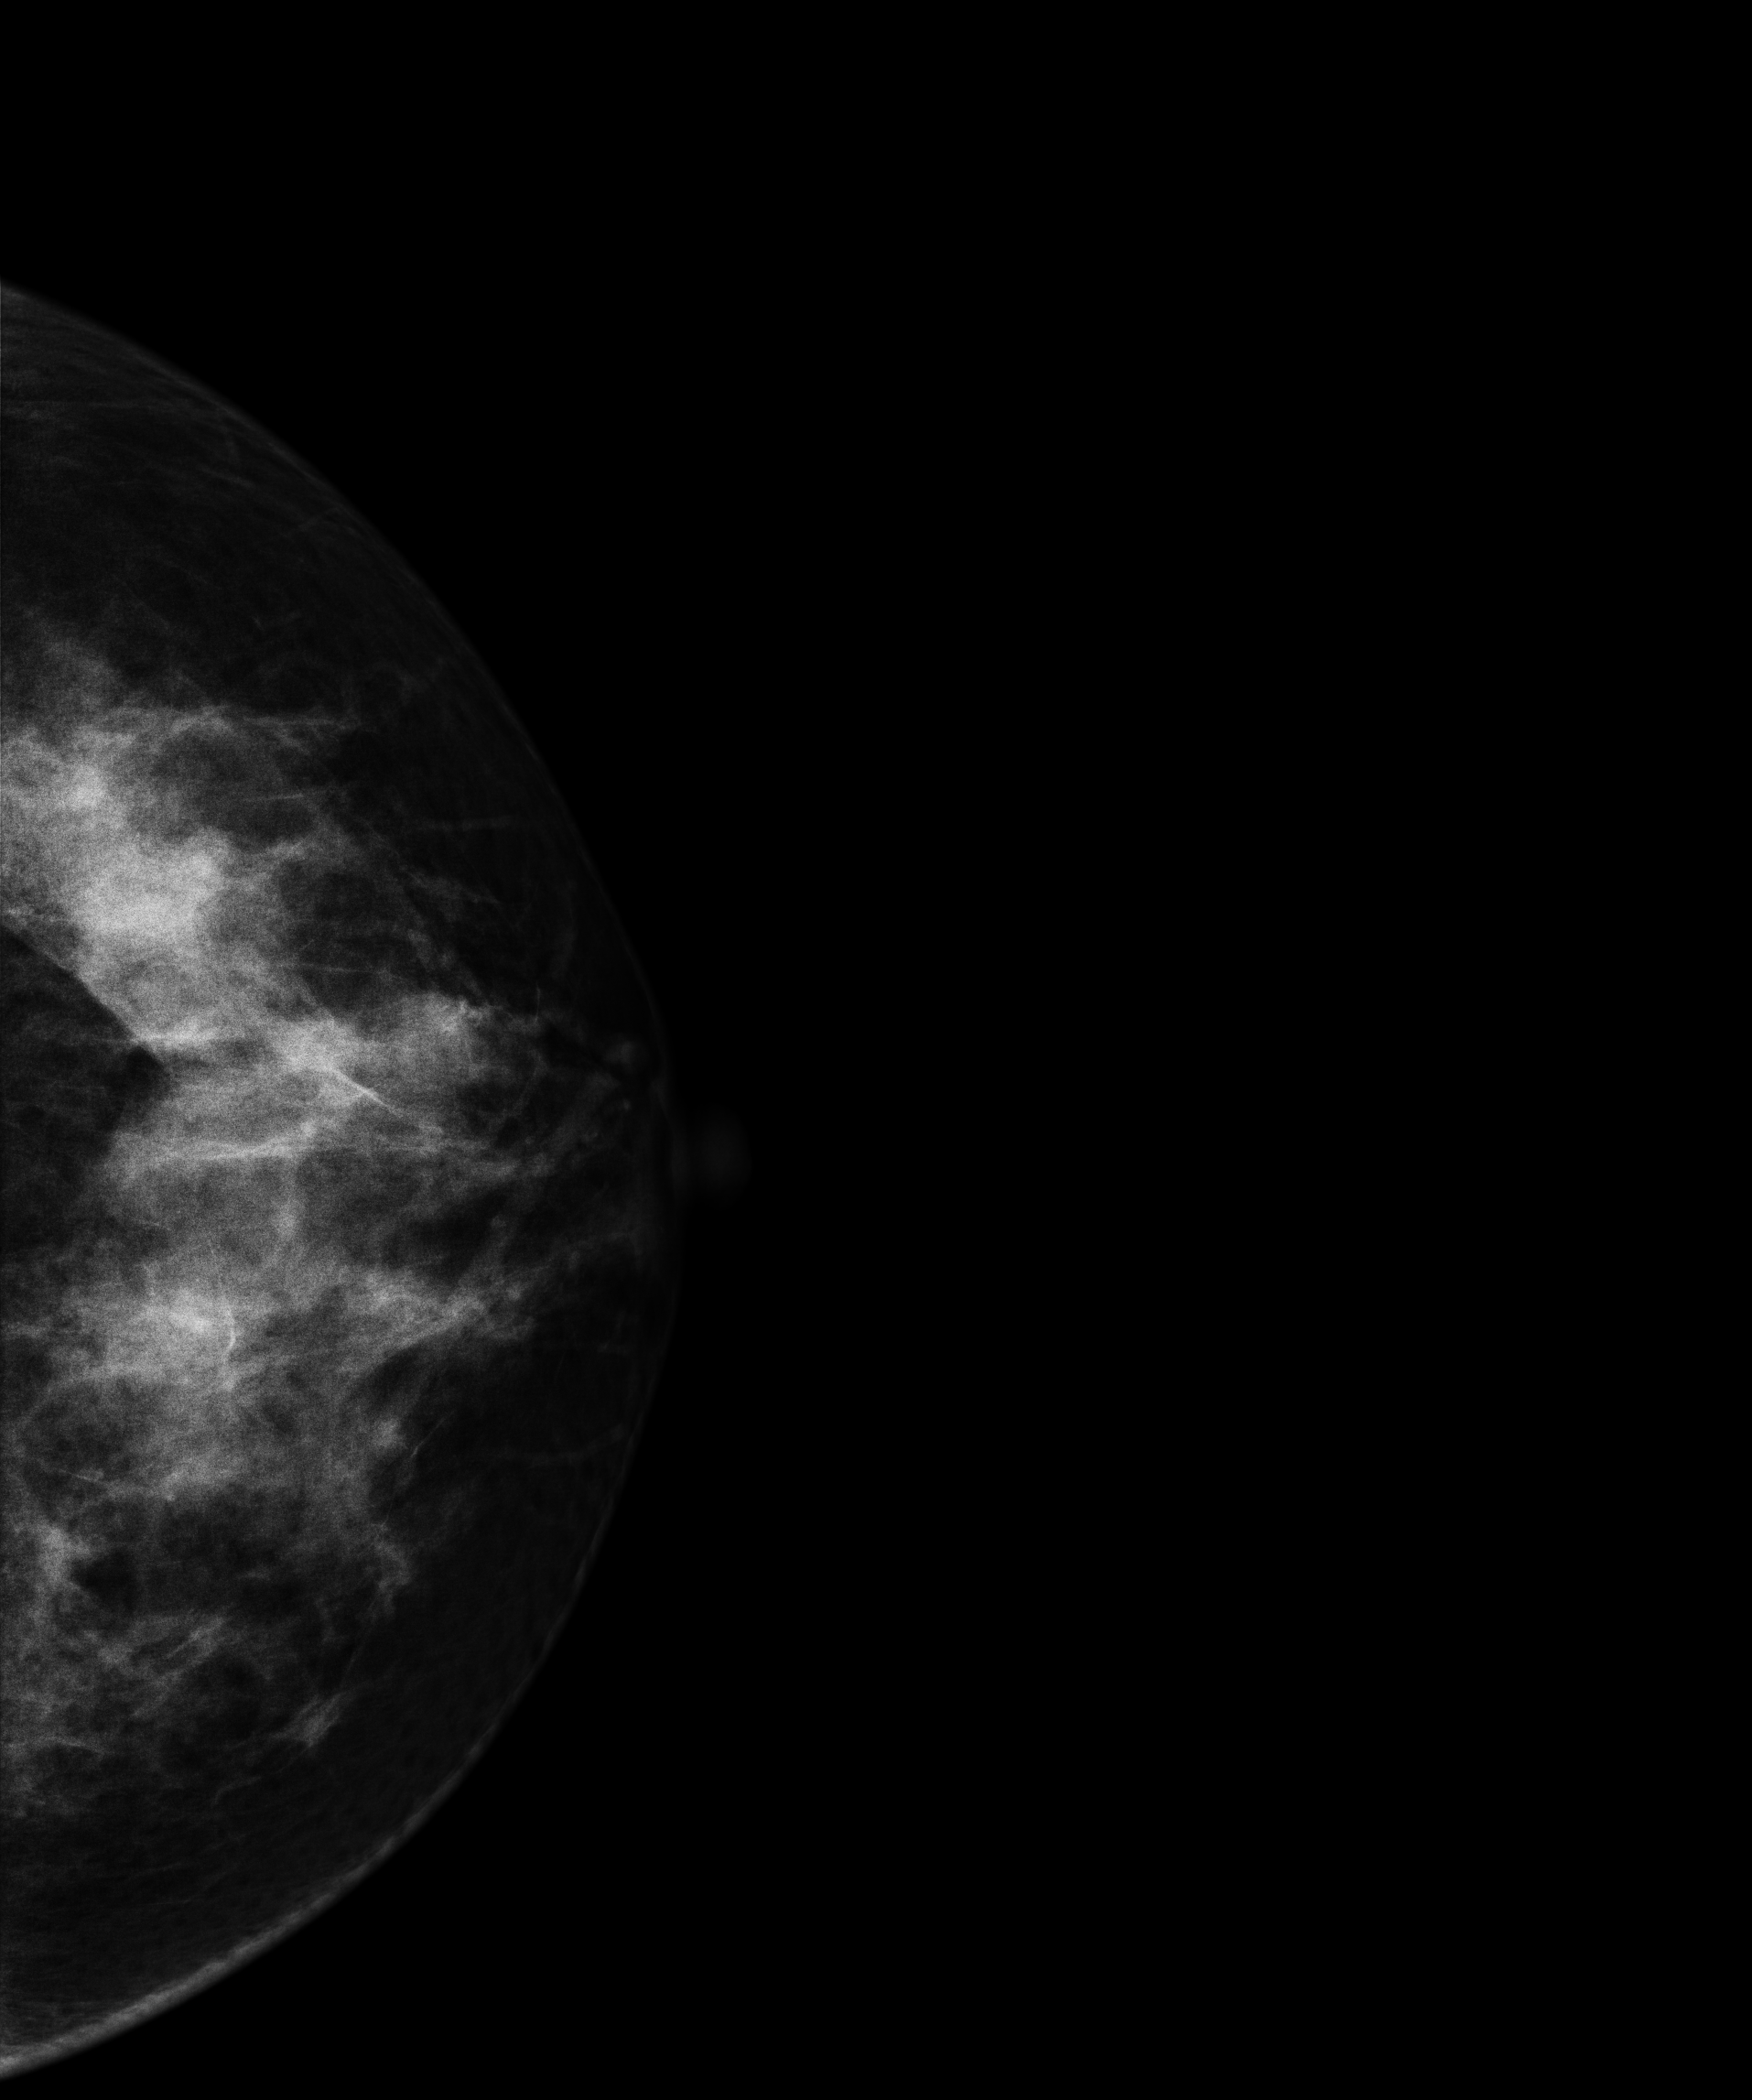
CC mammogram of the left breast. 34 y/o patient.
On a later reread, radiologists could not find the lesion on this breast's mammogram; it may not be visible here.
This breast has a mass, histologically confirmed benign.